Mammogram — right cranio-caudal. 24-year-old patient.
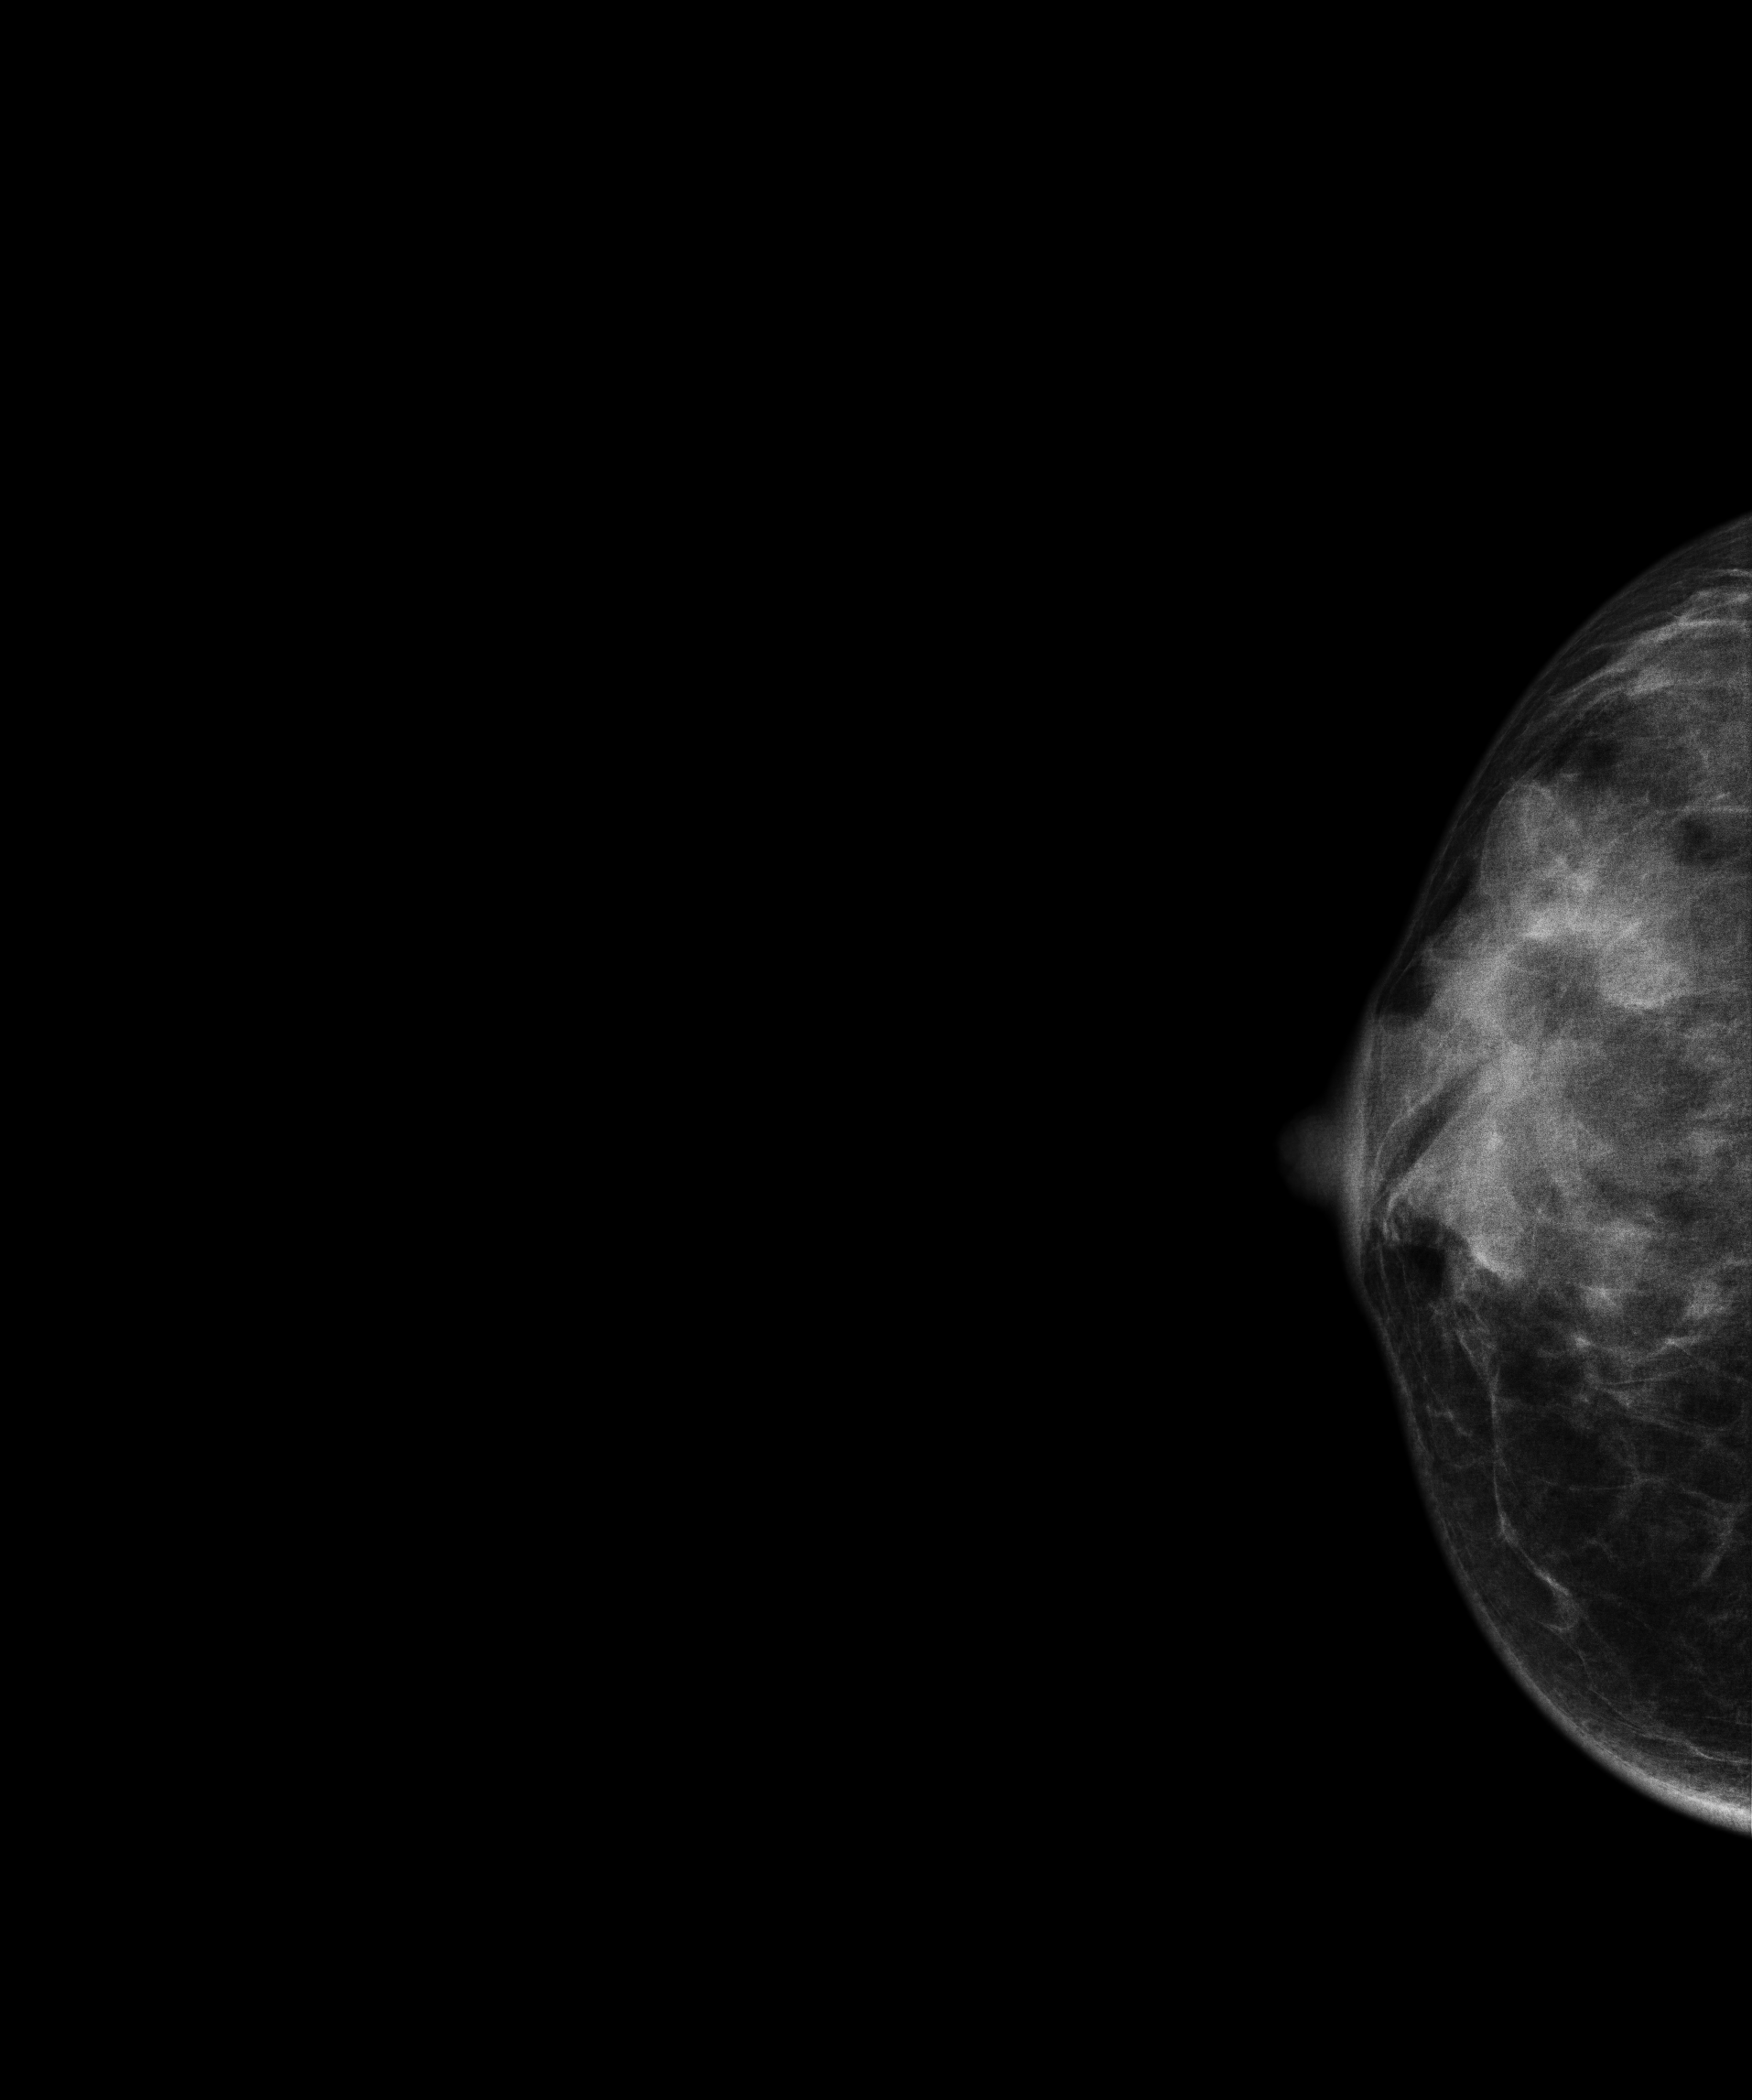
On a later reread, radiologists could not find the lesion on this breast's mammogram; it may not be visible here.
This breast has a mass, biopsy-proven benign.